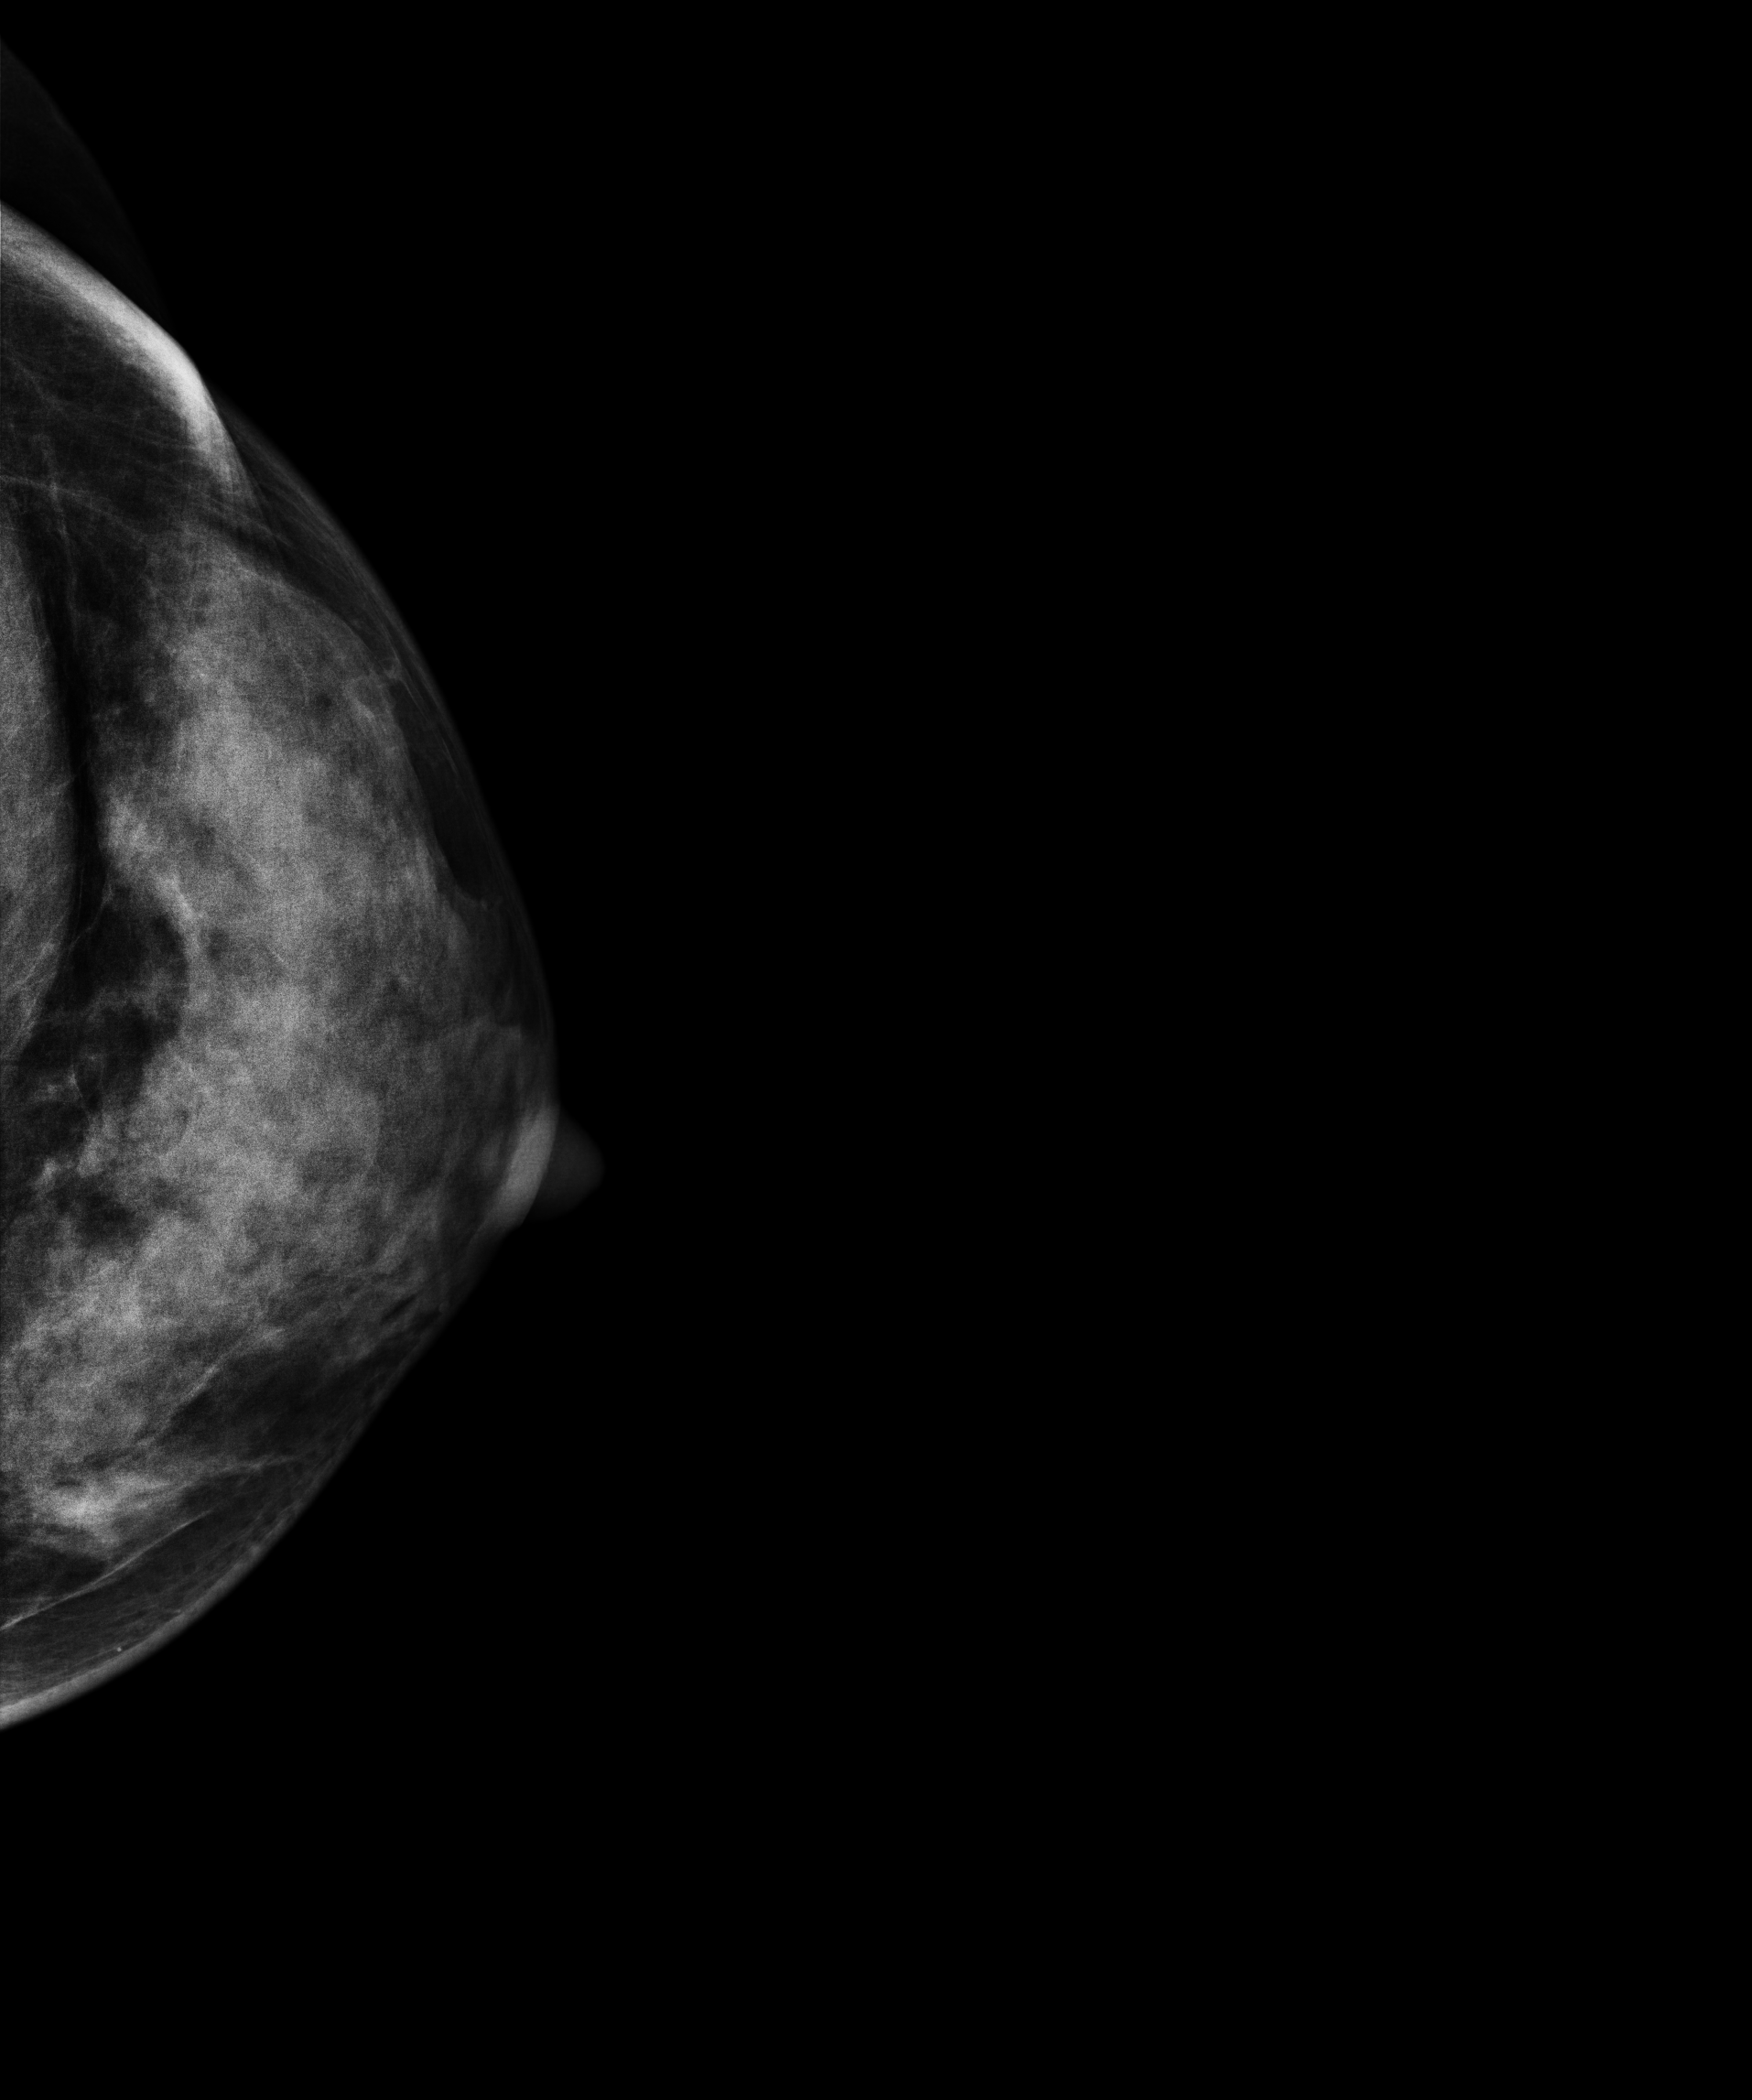
Mammogram, left breast, CC view. 44 y/o patient.
Contralateral breast — no documented abnormality on this side.